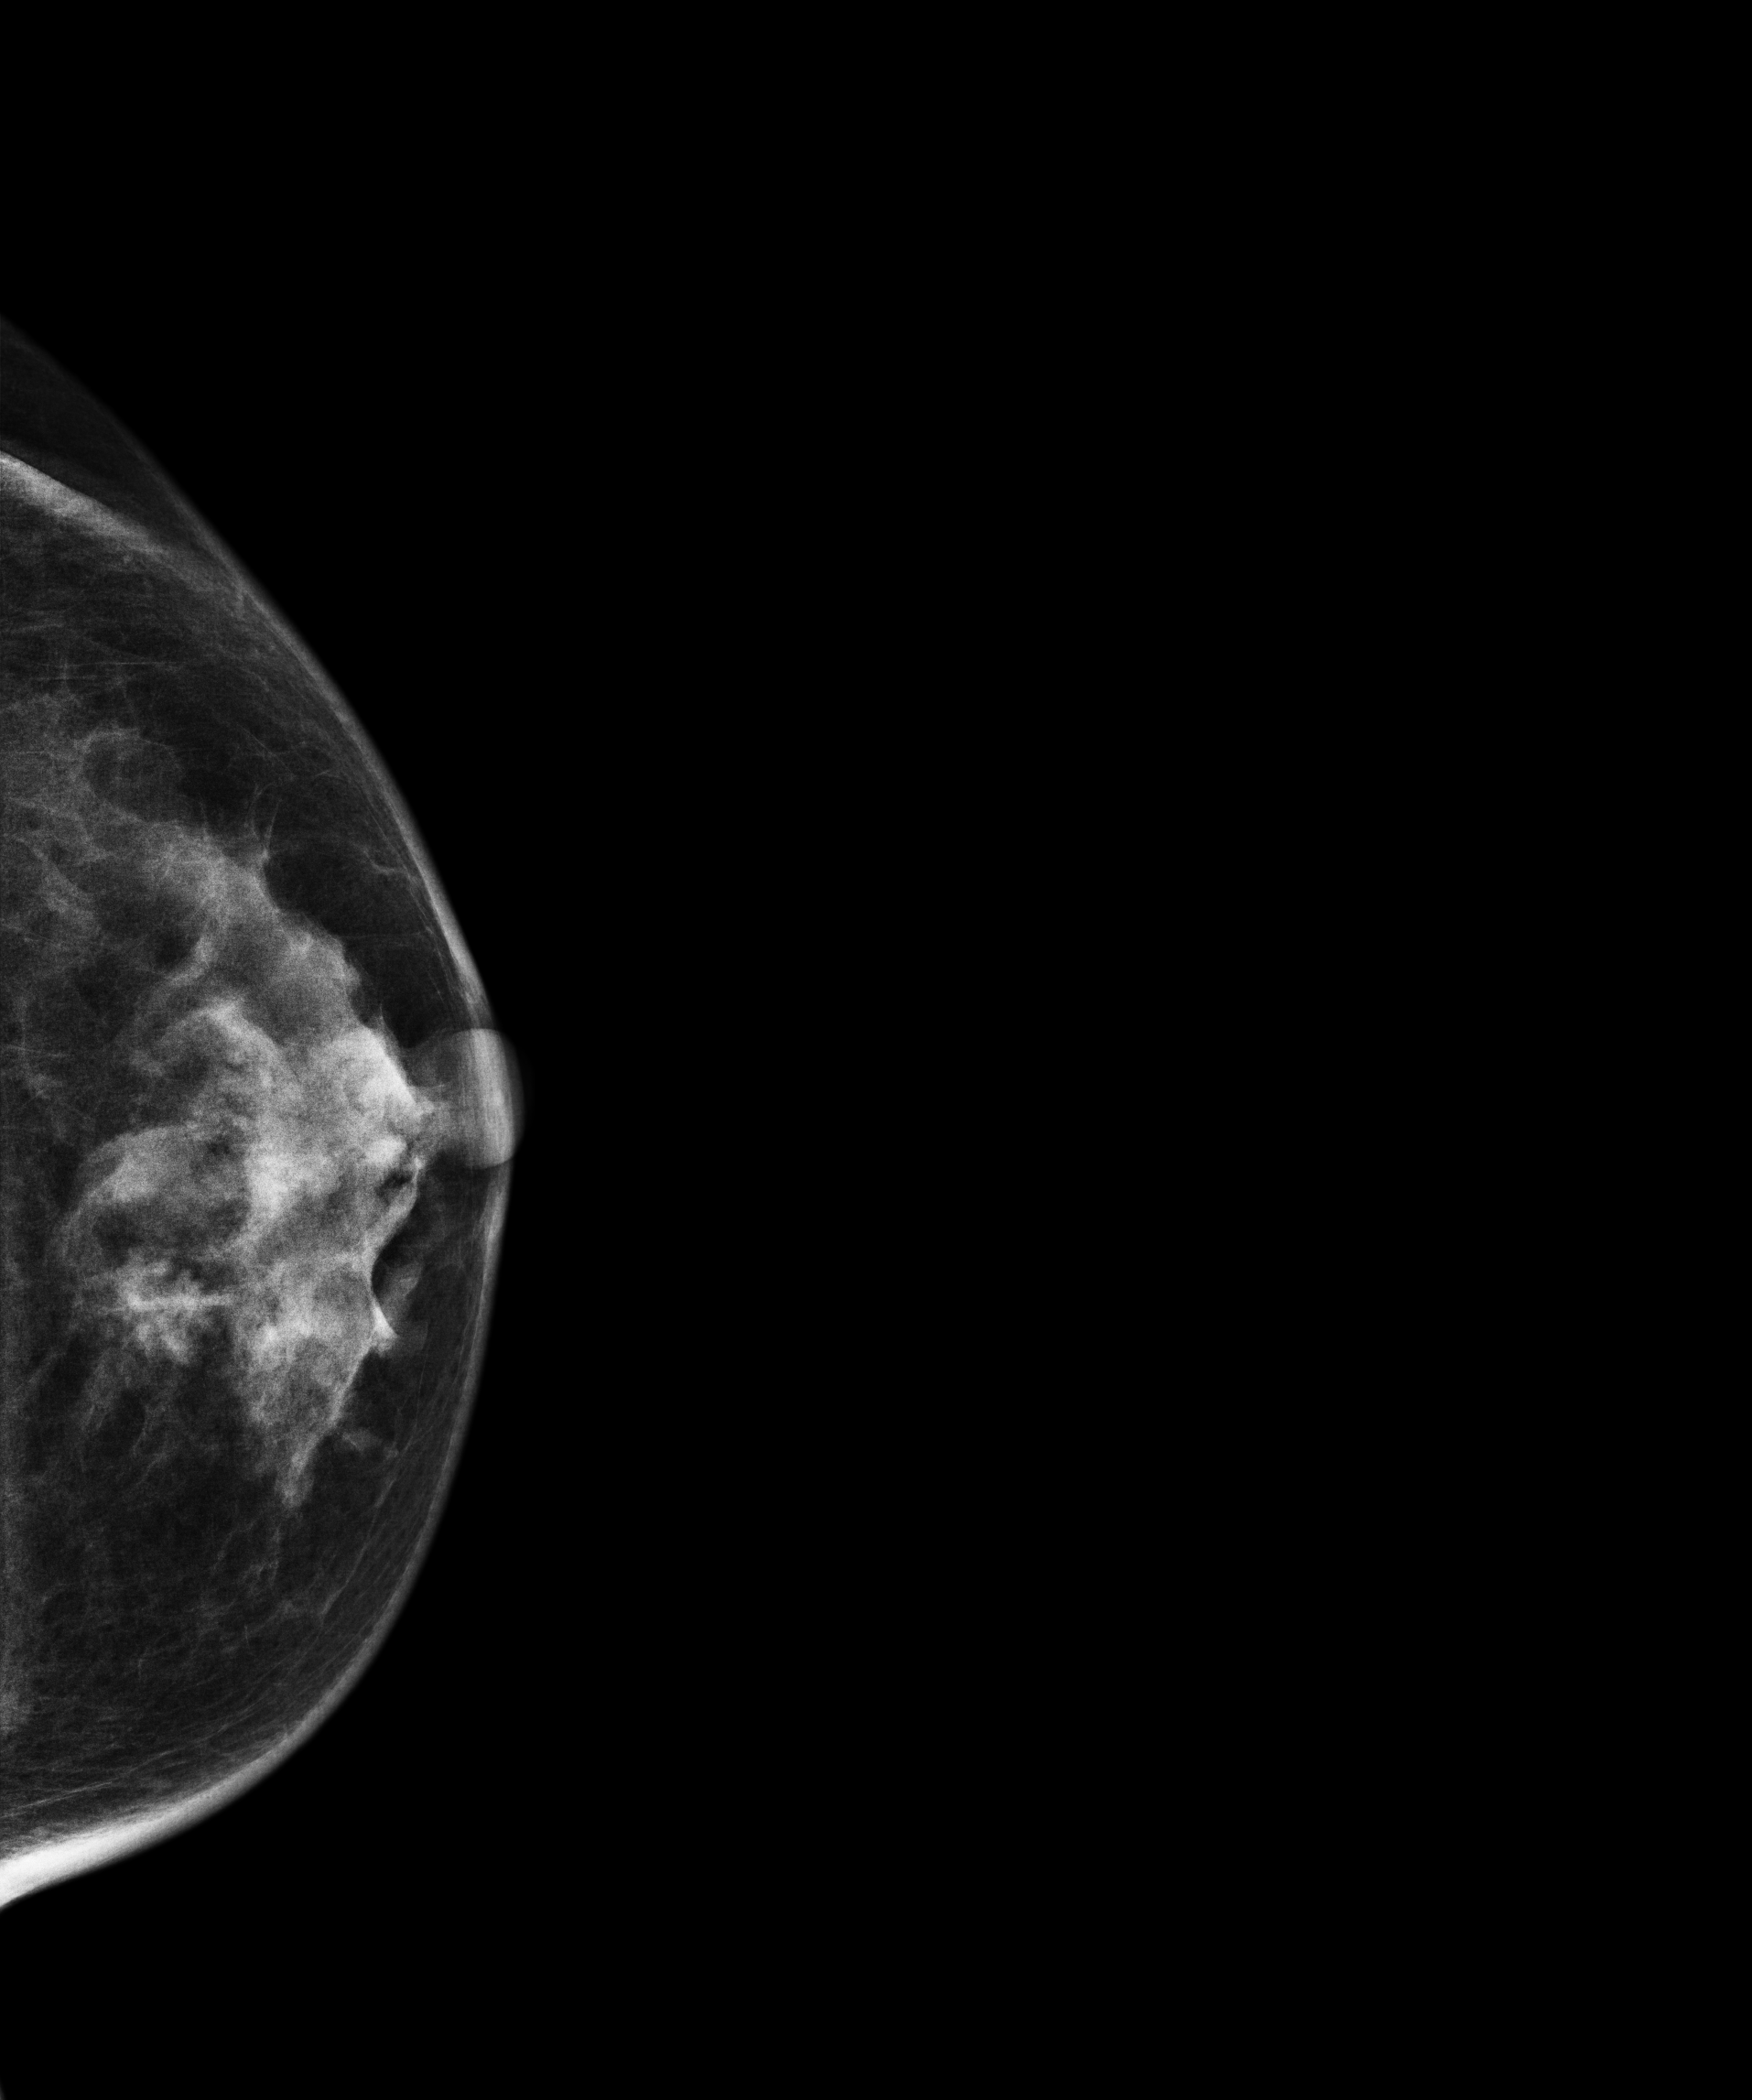
Left-breast mammogram, CC. 39 y/o patient.
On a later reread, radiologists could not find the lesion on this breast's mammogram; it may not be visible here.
This breast has a mass, biopsy-confirmed benign.